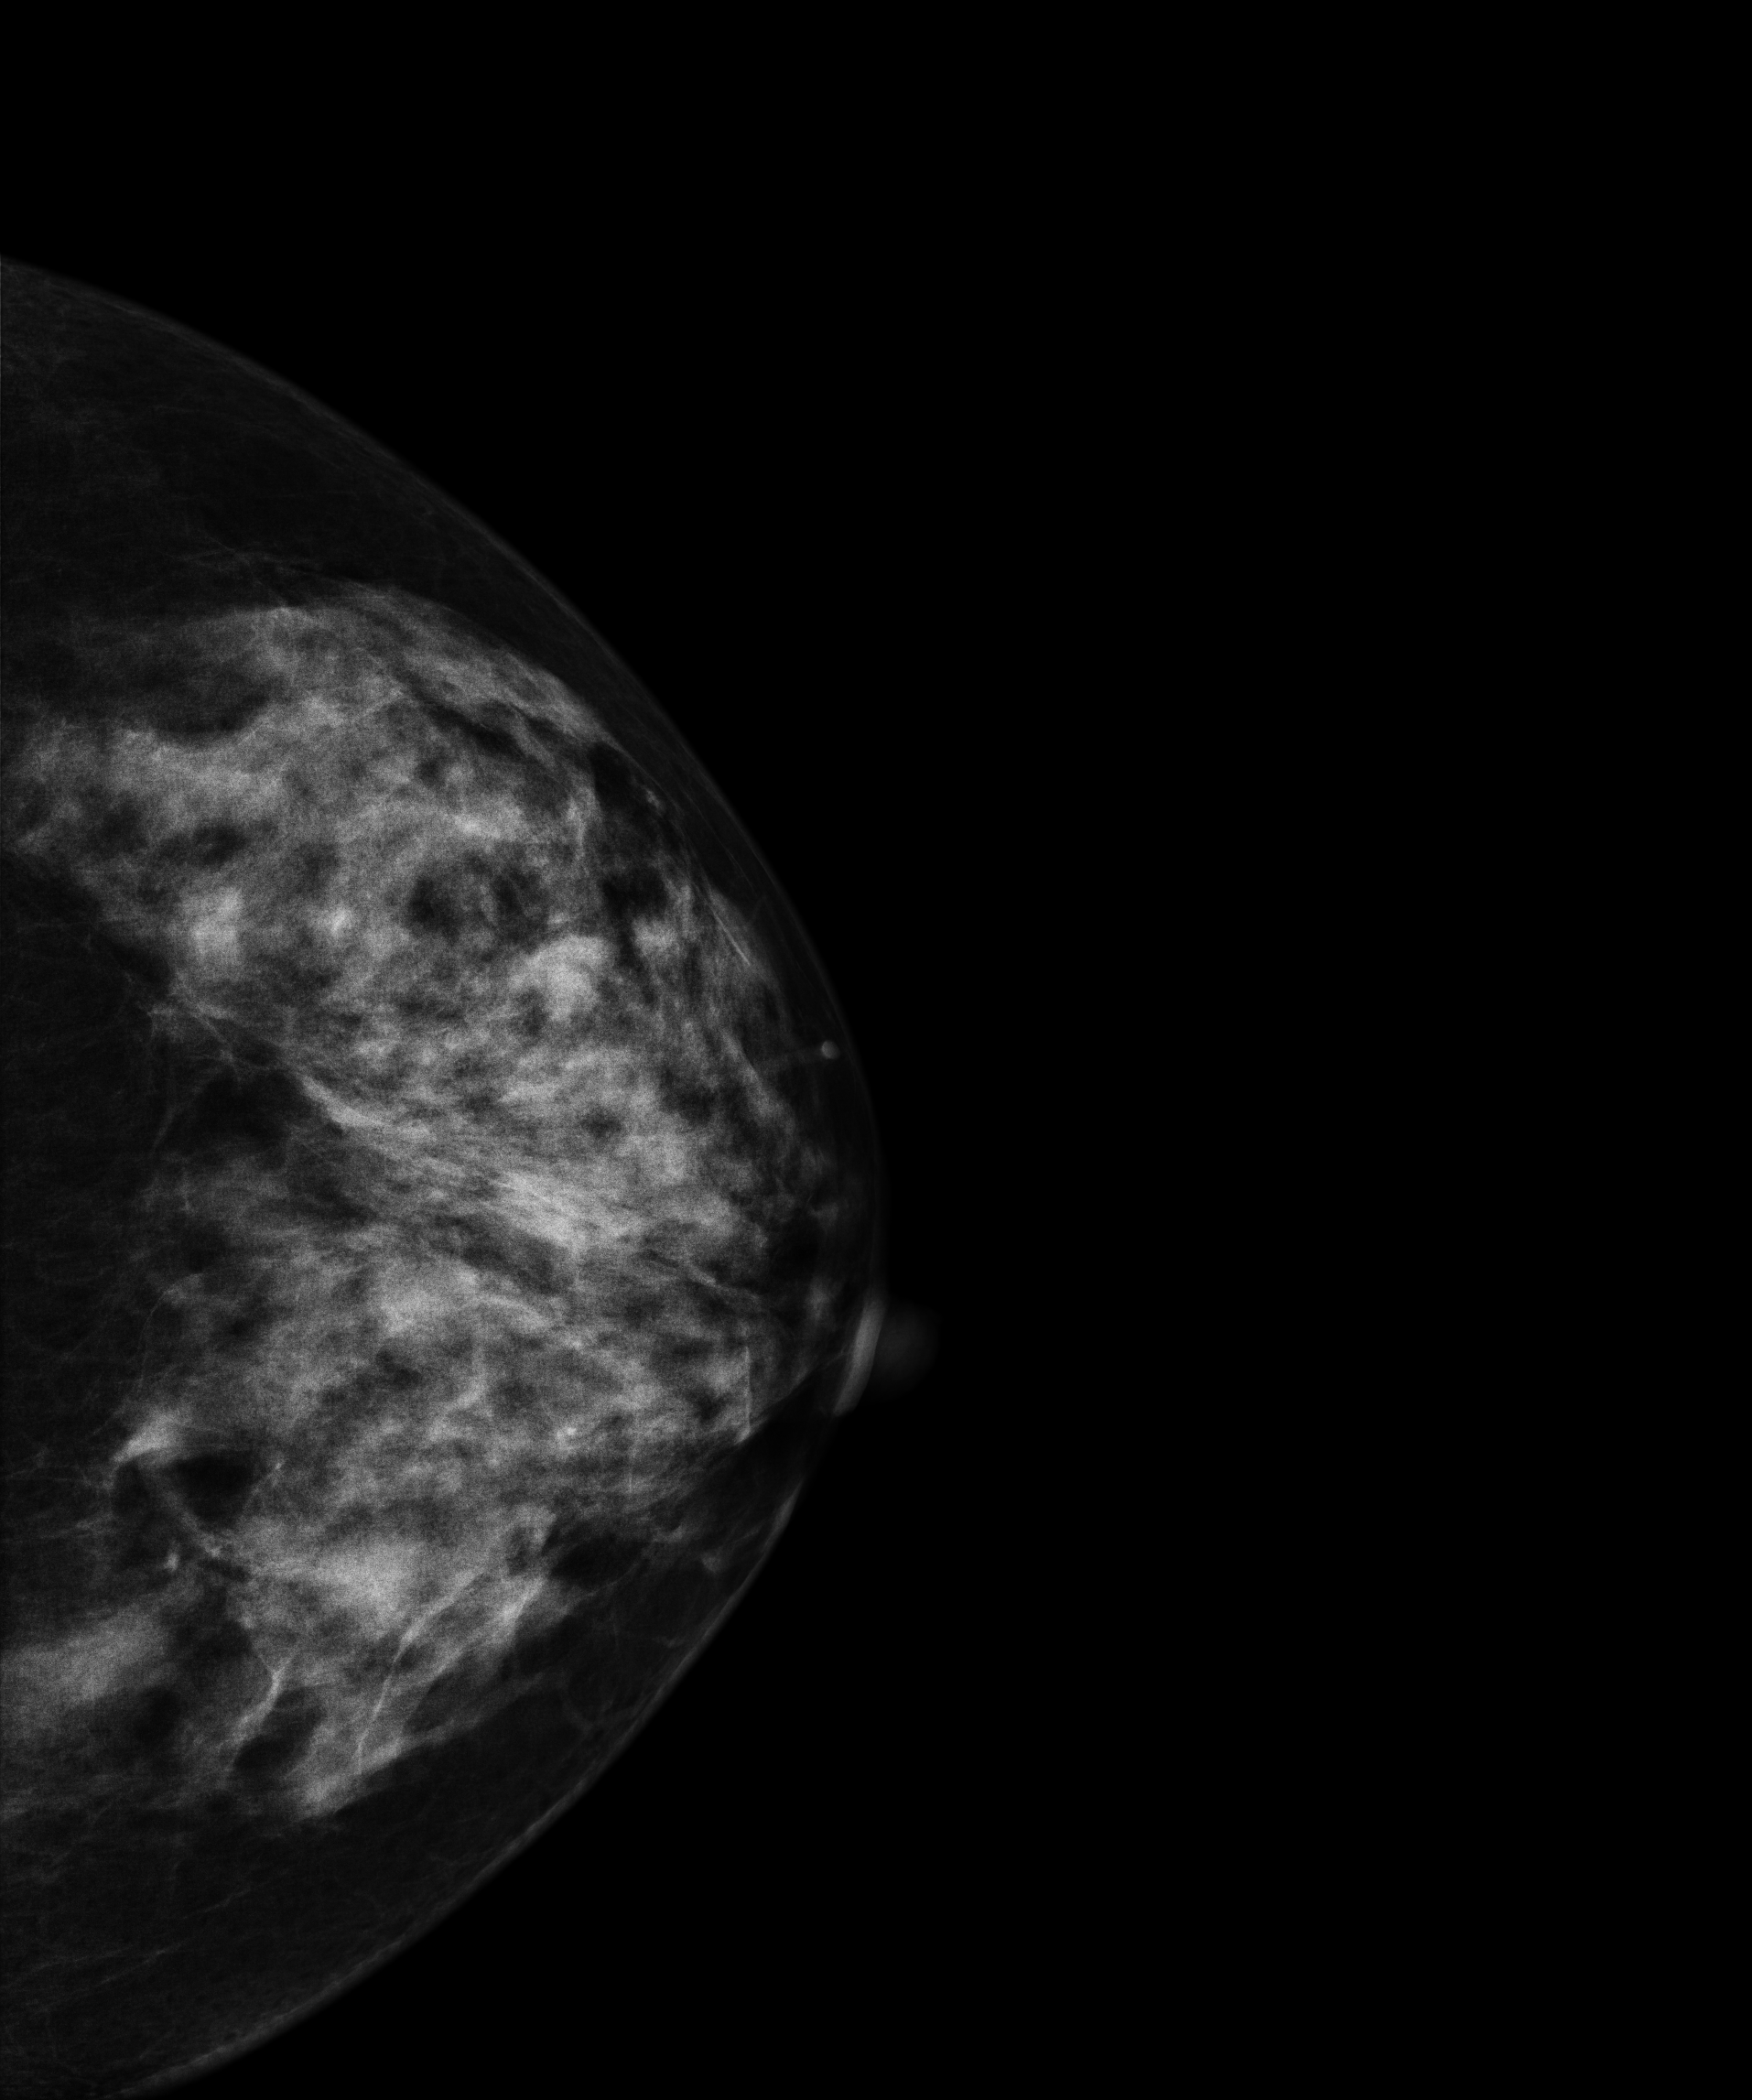
Digital mammography. Left breast, cranio-caudal projection. 49-year-old patient.
Contralateral breast — no documented abnormality on this side.